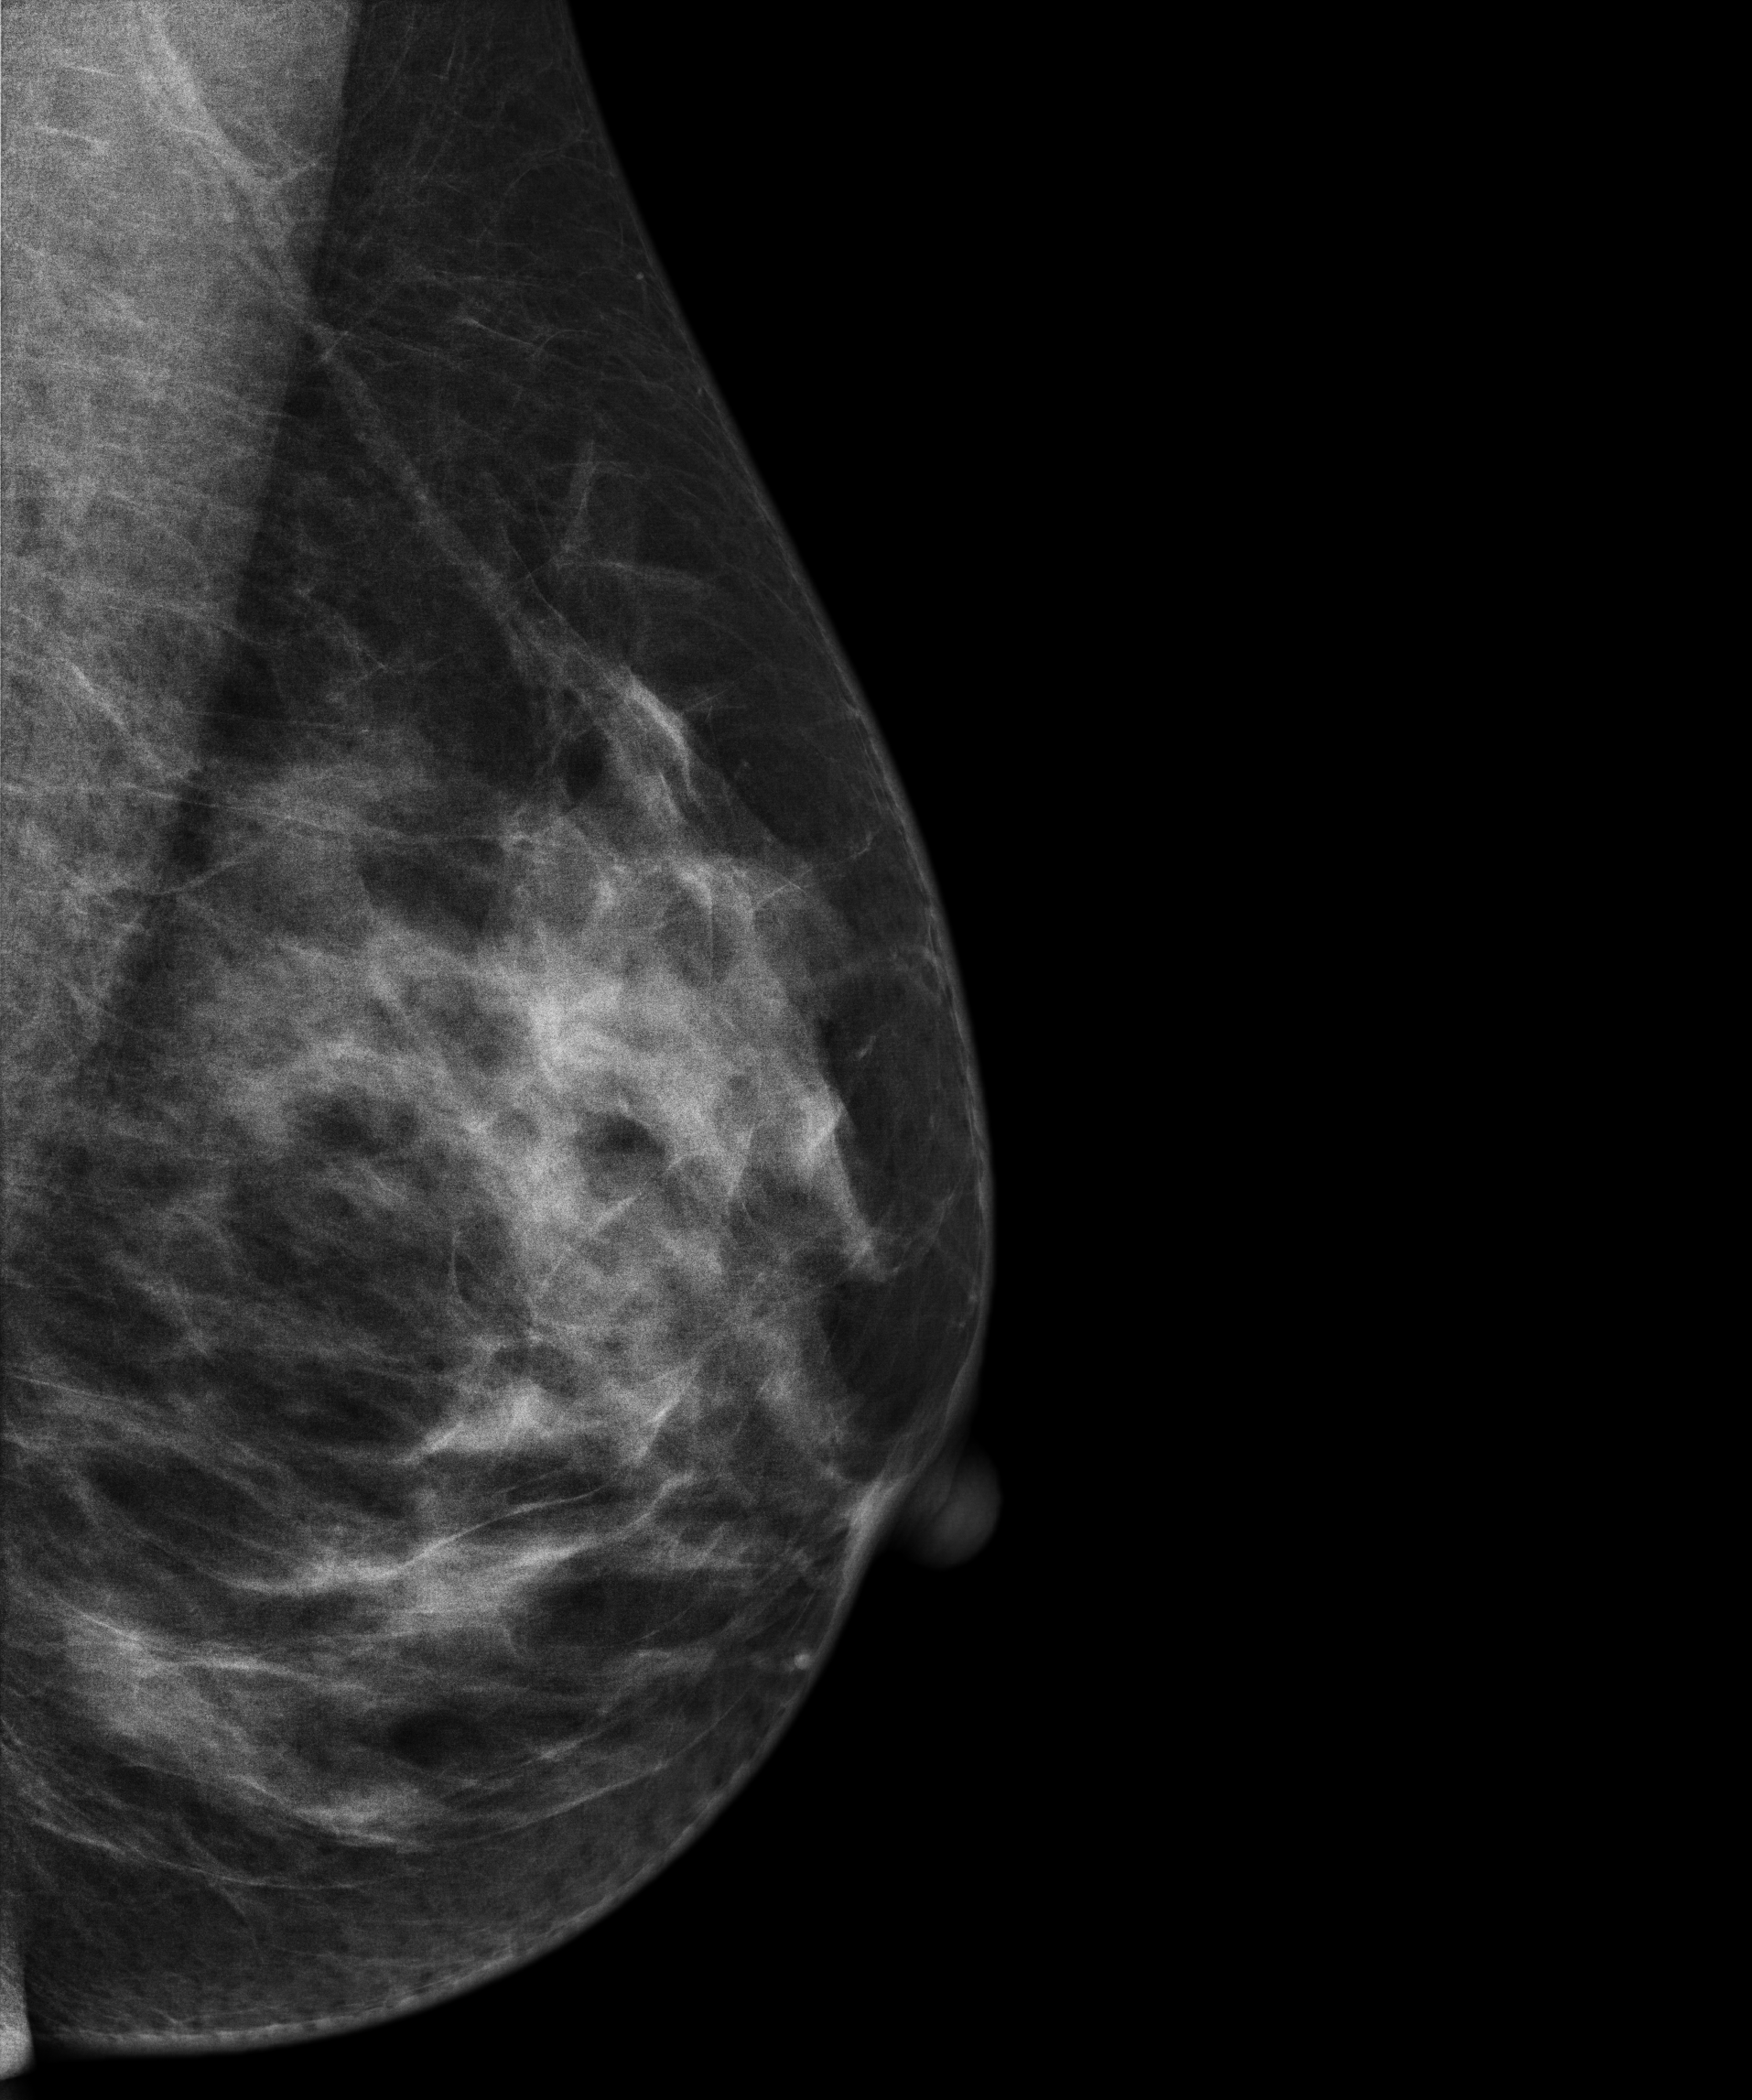
Mammogram — left MLO. Patient age 42.
Contralateral breast — no documented abnormality on this side.